Mammogram, left breast, medio-lateral oblique view. Patient age 40.
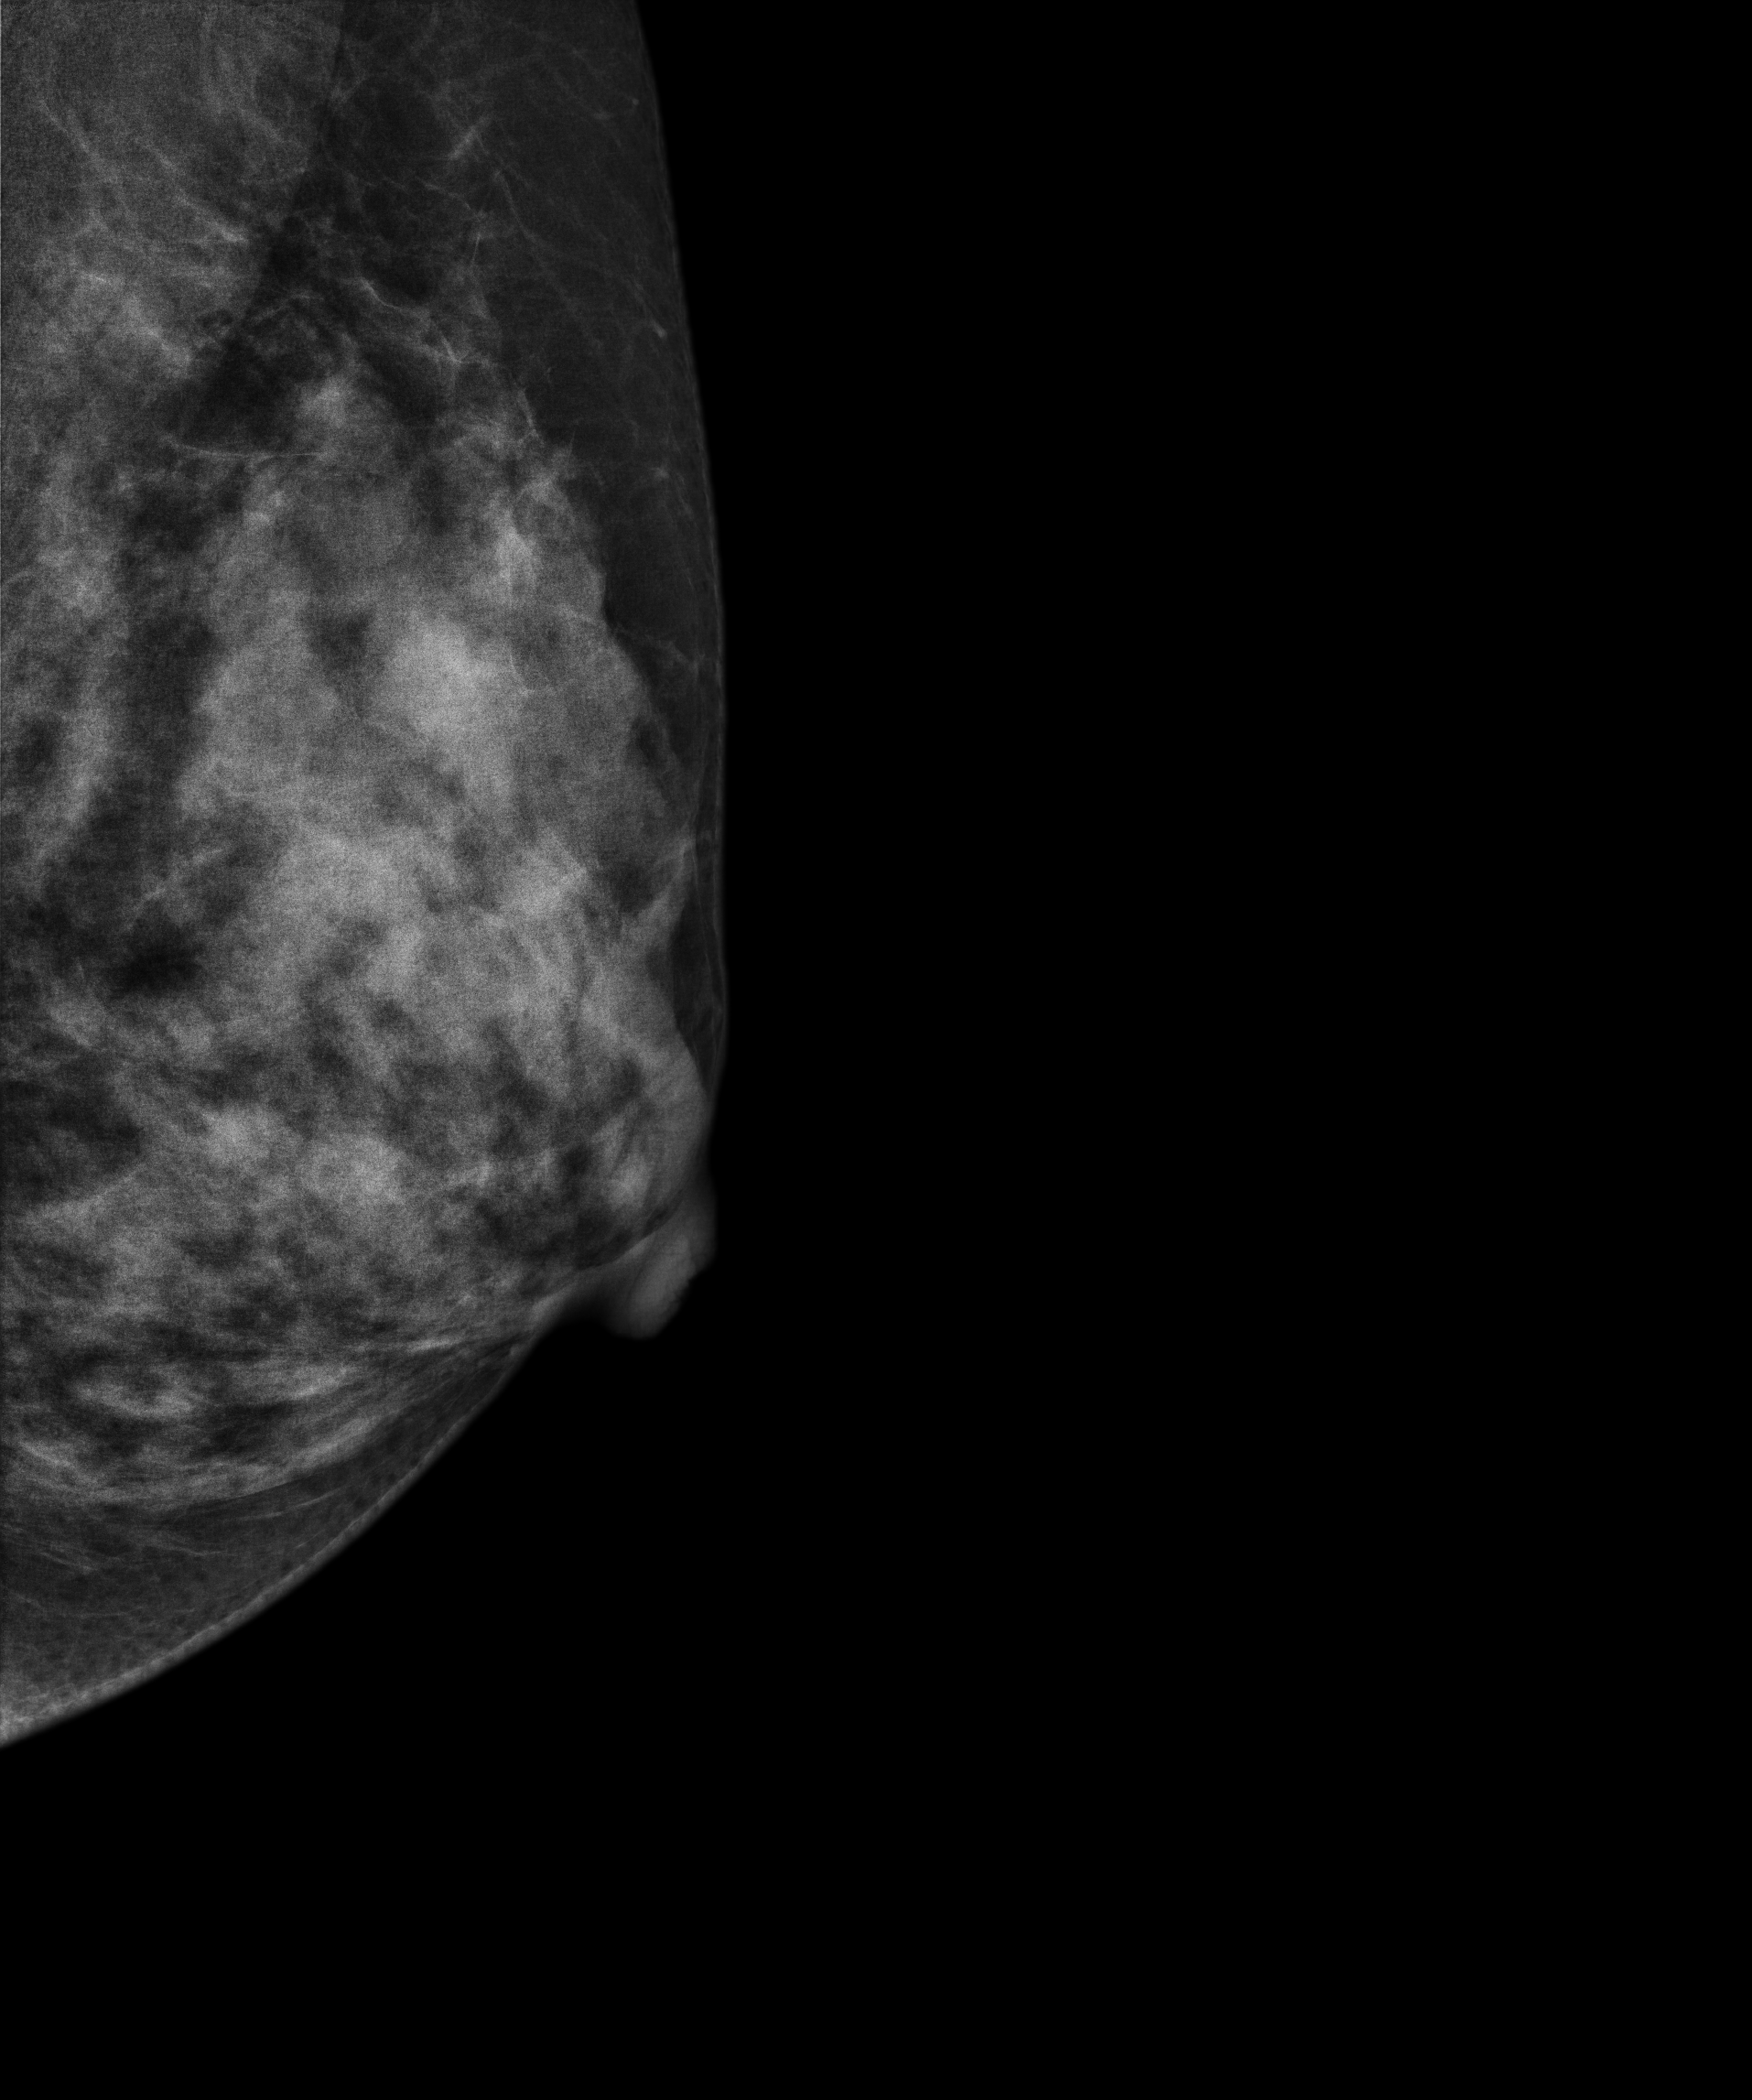
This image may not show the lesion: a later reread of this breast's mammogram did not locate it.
This breast has a mass, pathology-confirmed benign.